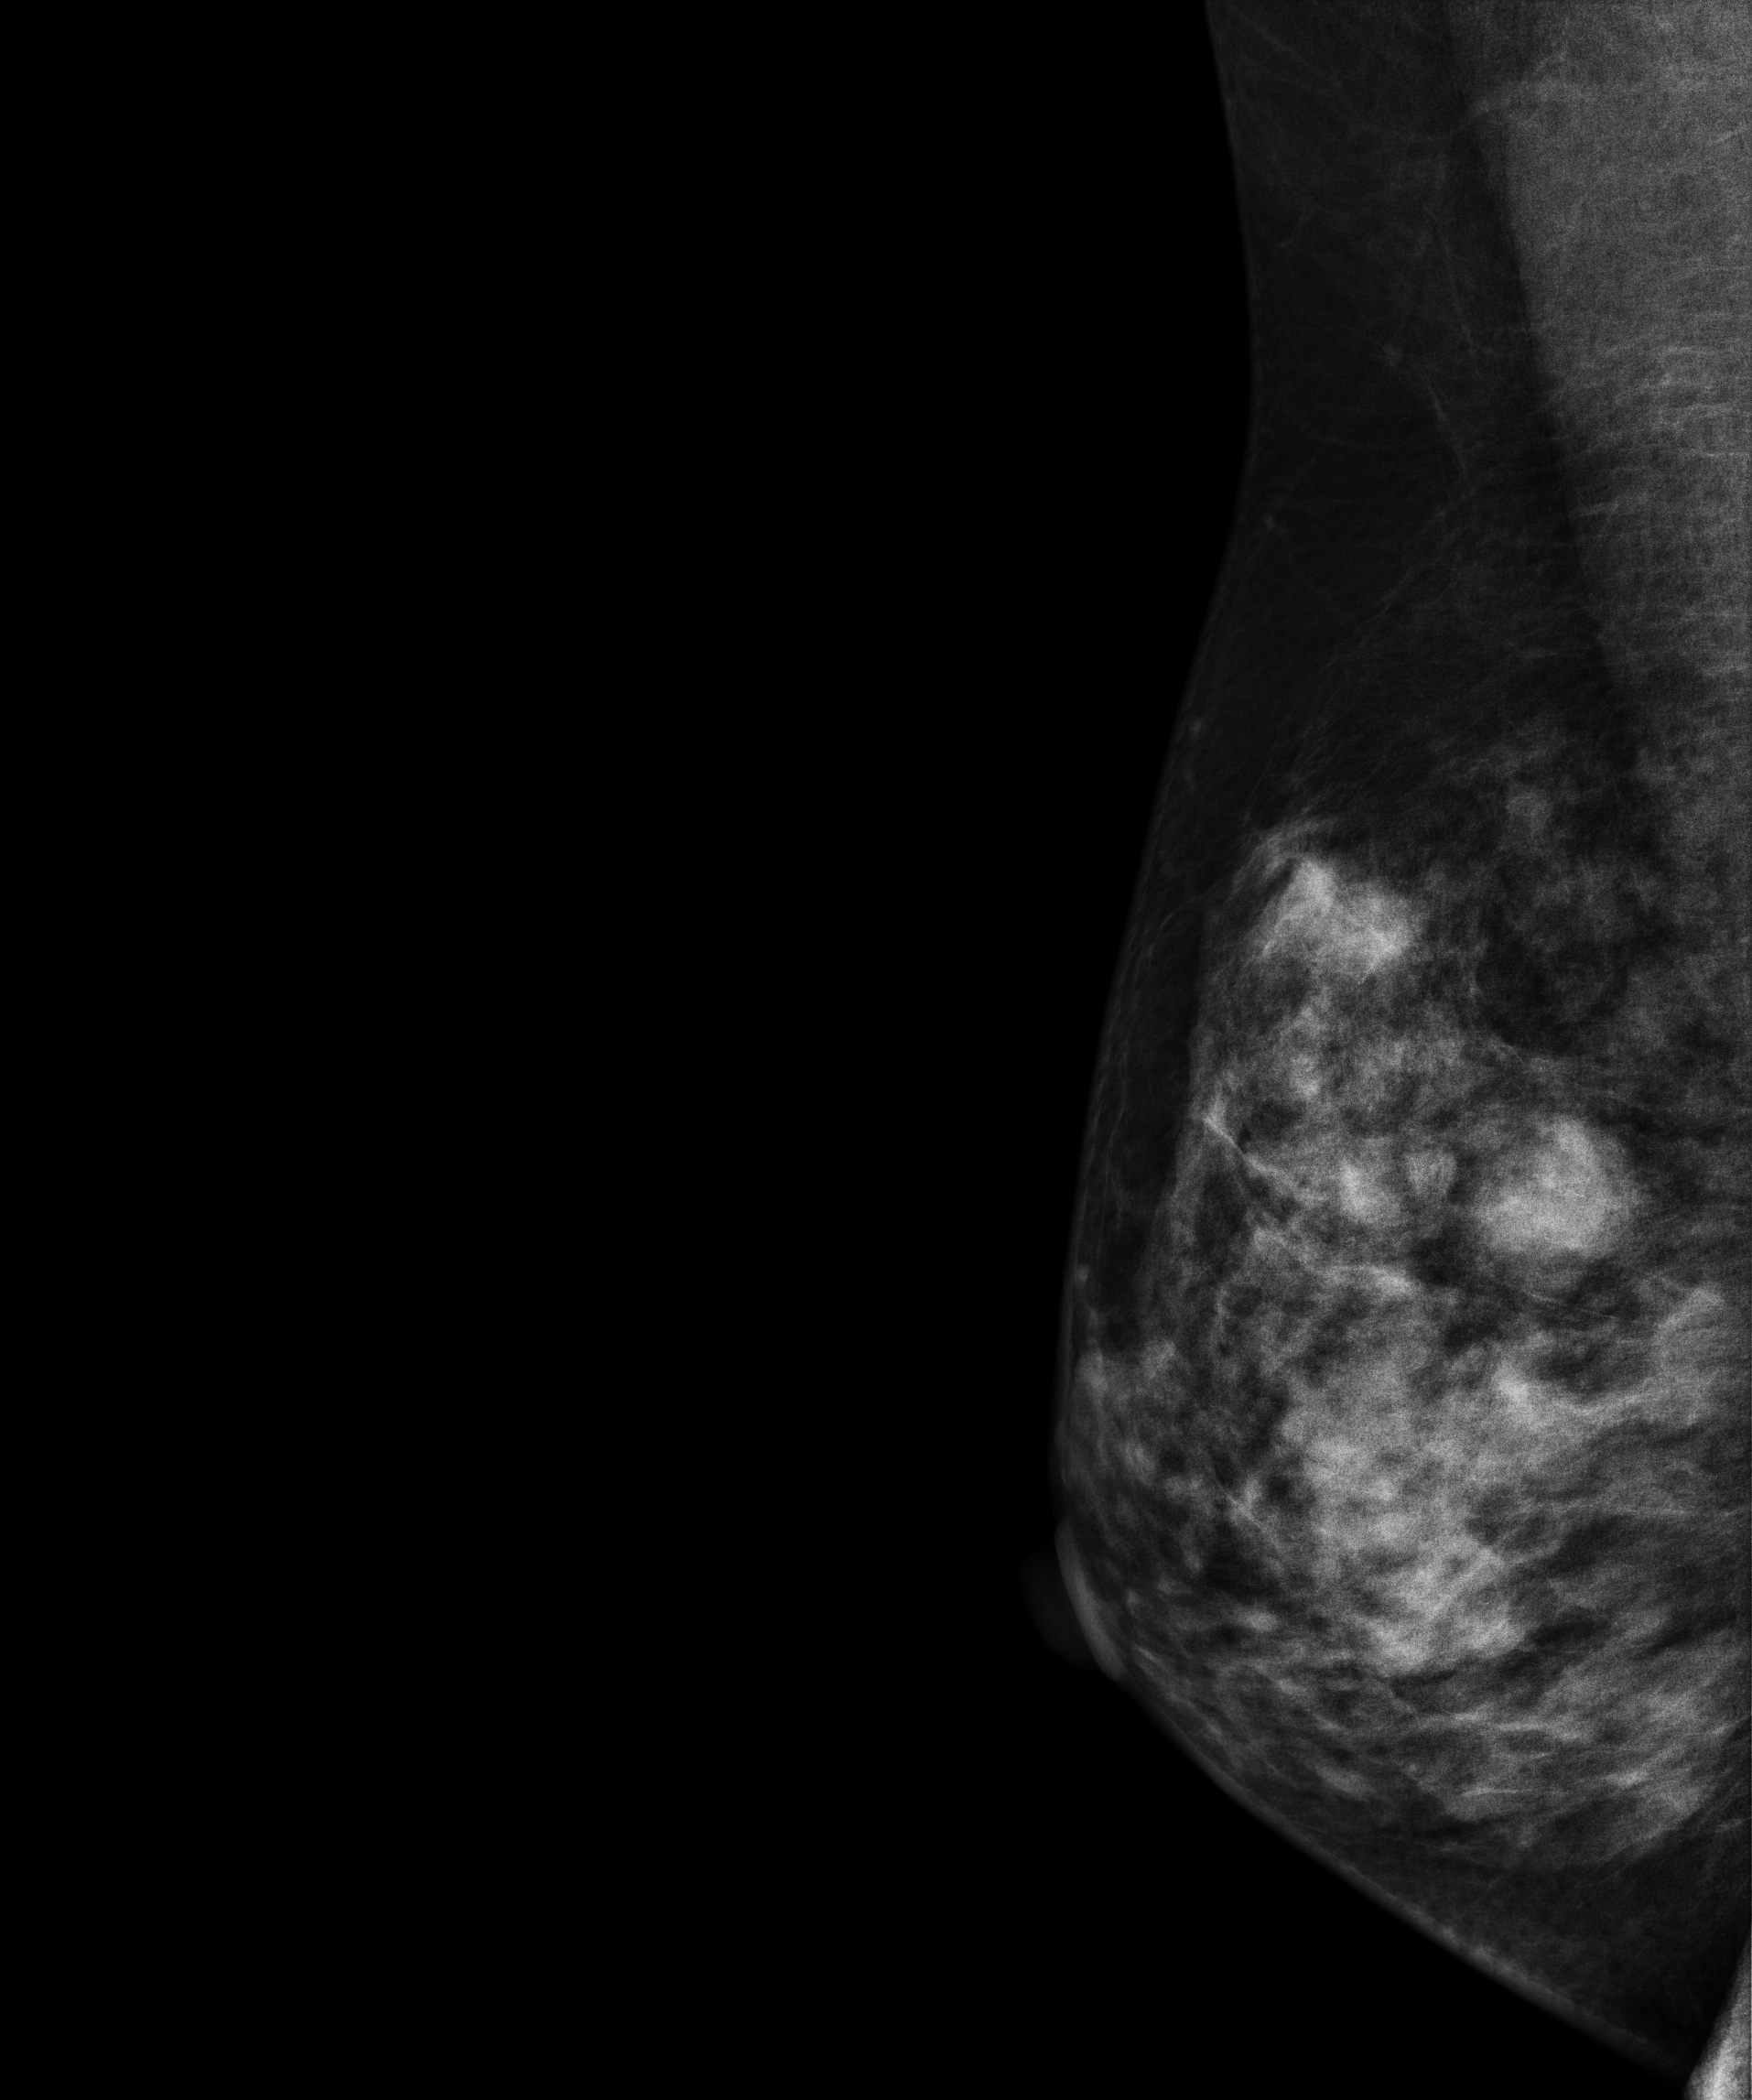
Mammogram — right MLO. Patient age 43.
This breast has a mass, histologically confirmed malignant. Molecular subtype: luminal A.